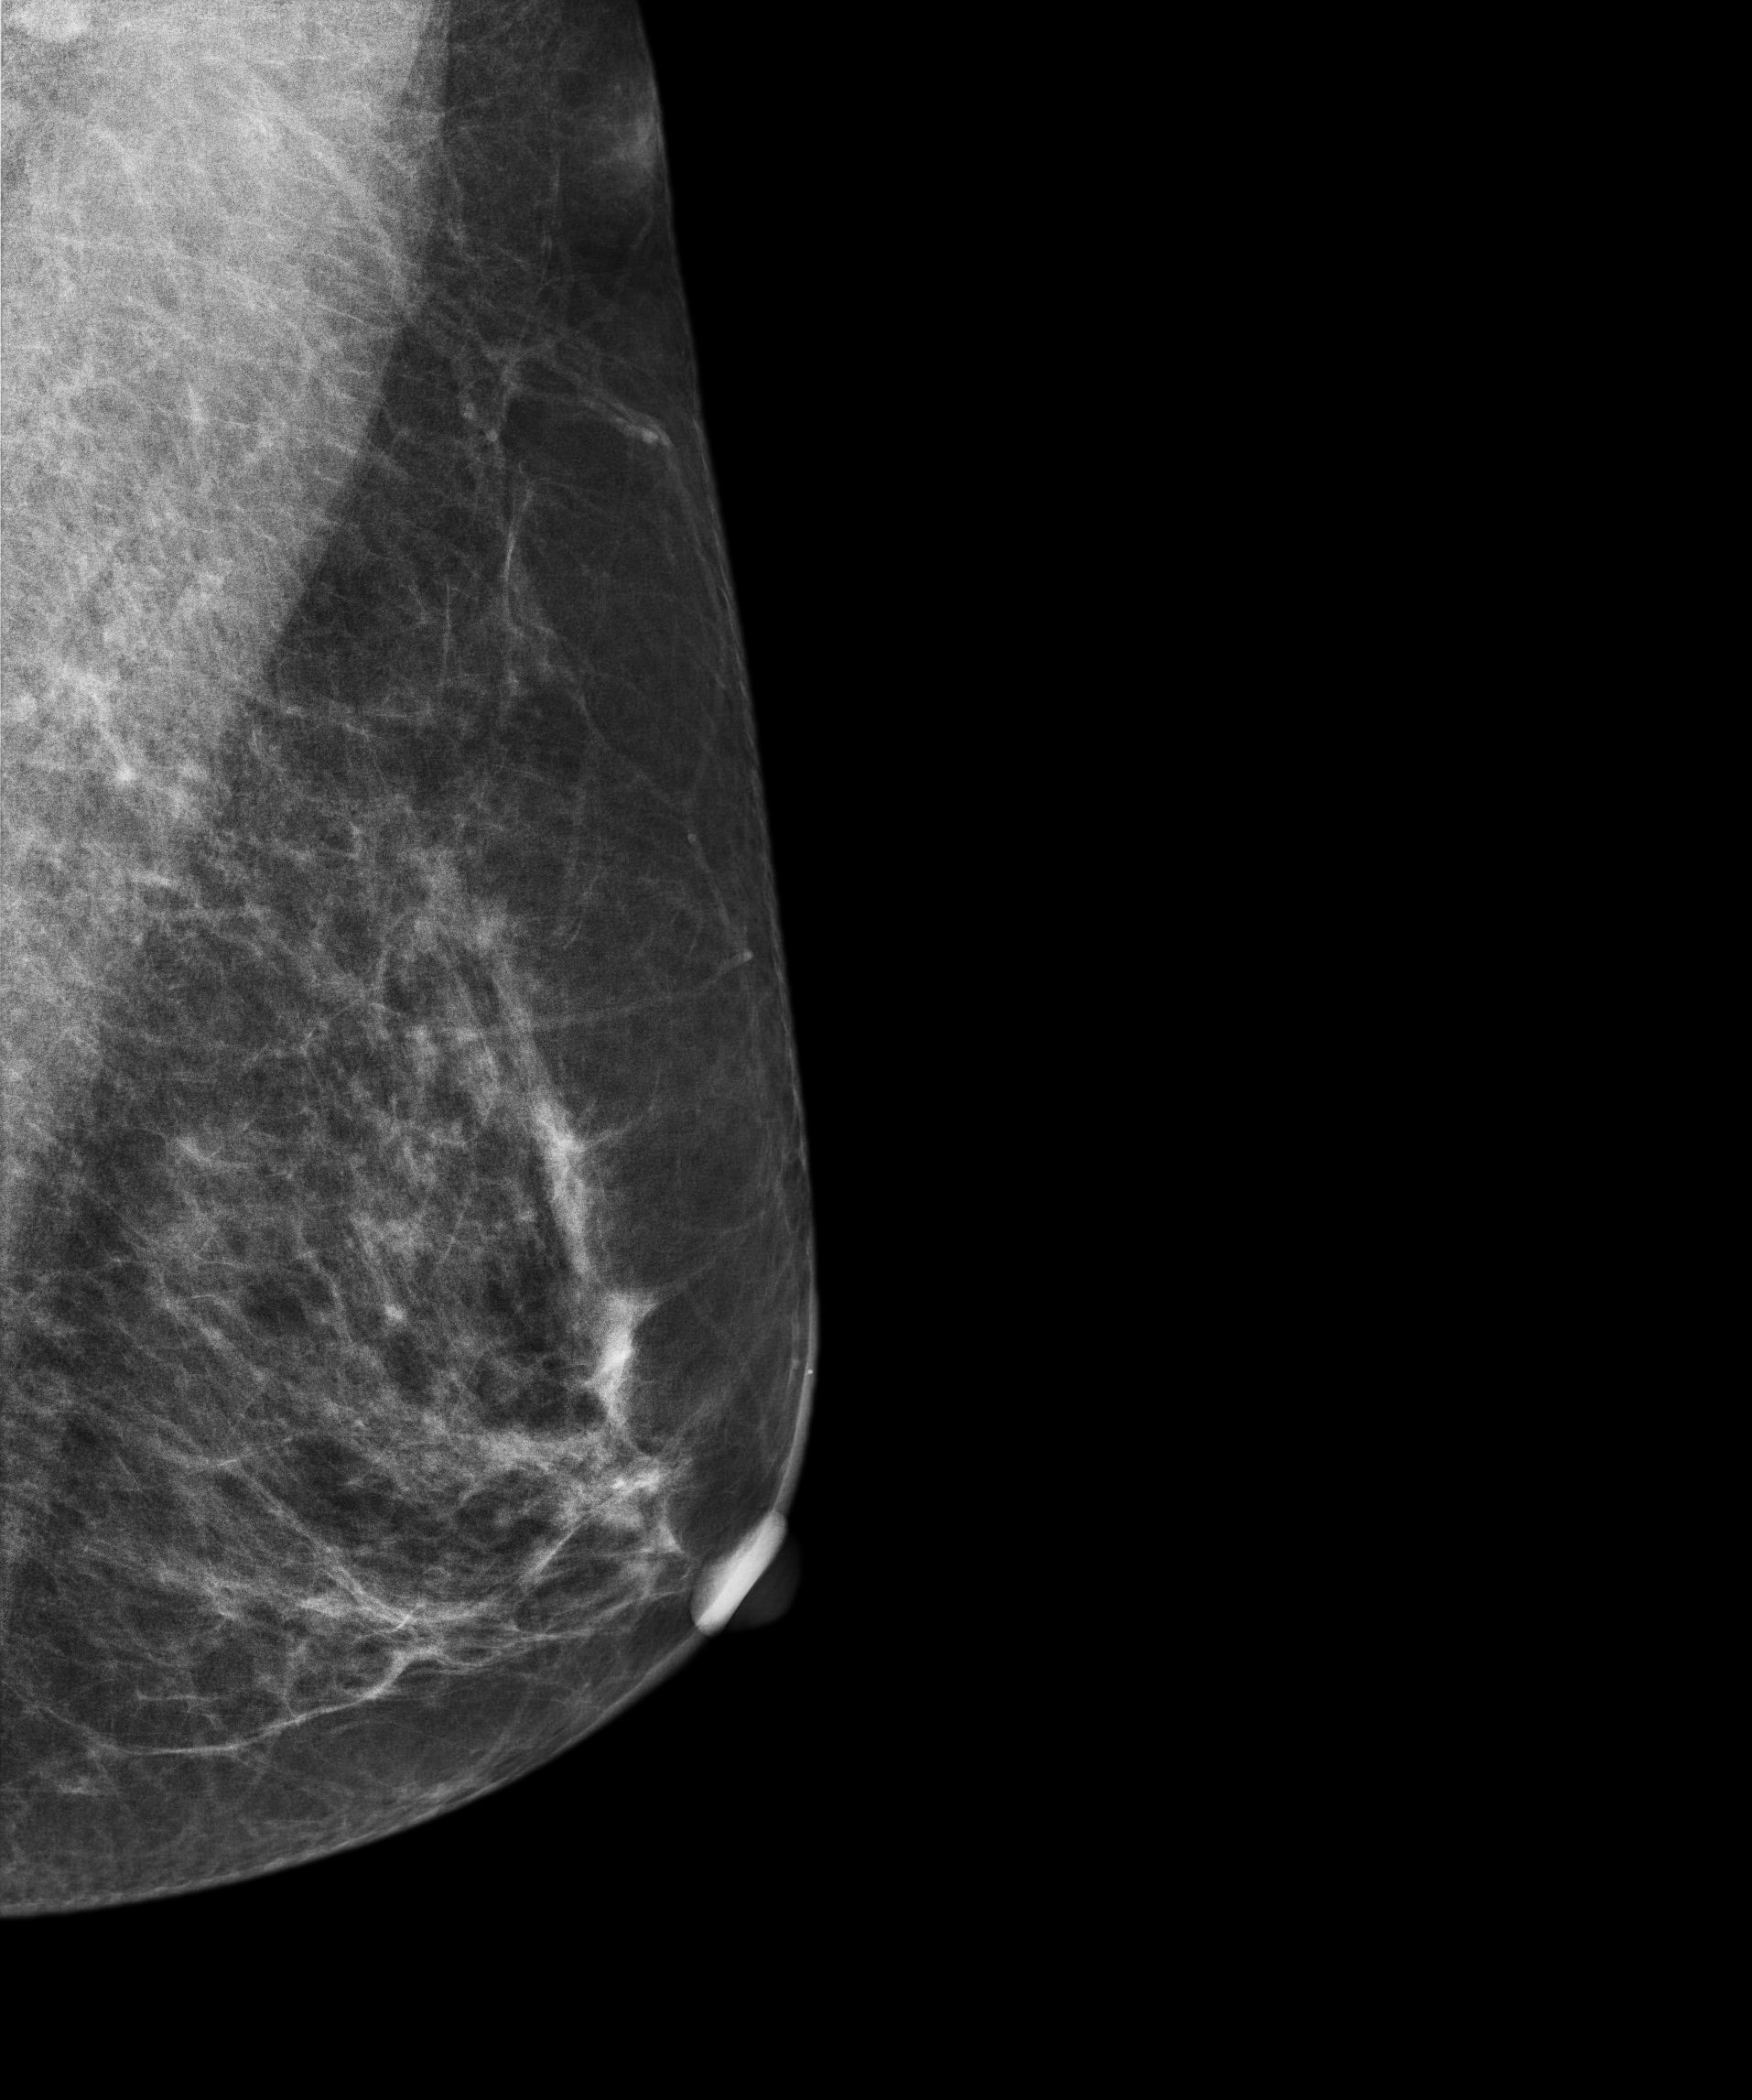
Digital mammography. Left breast, MLO projection. 62-year-old patient.
Contralateral breast — no documented abnormality on this side.